Mammogram, left breast, cranio-caudal view. 53 y/o patient.
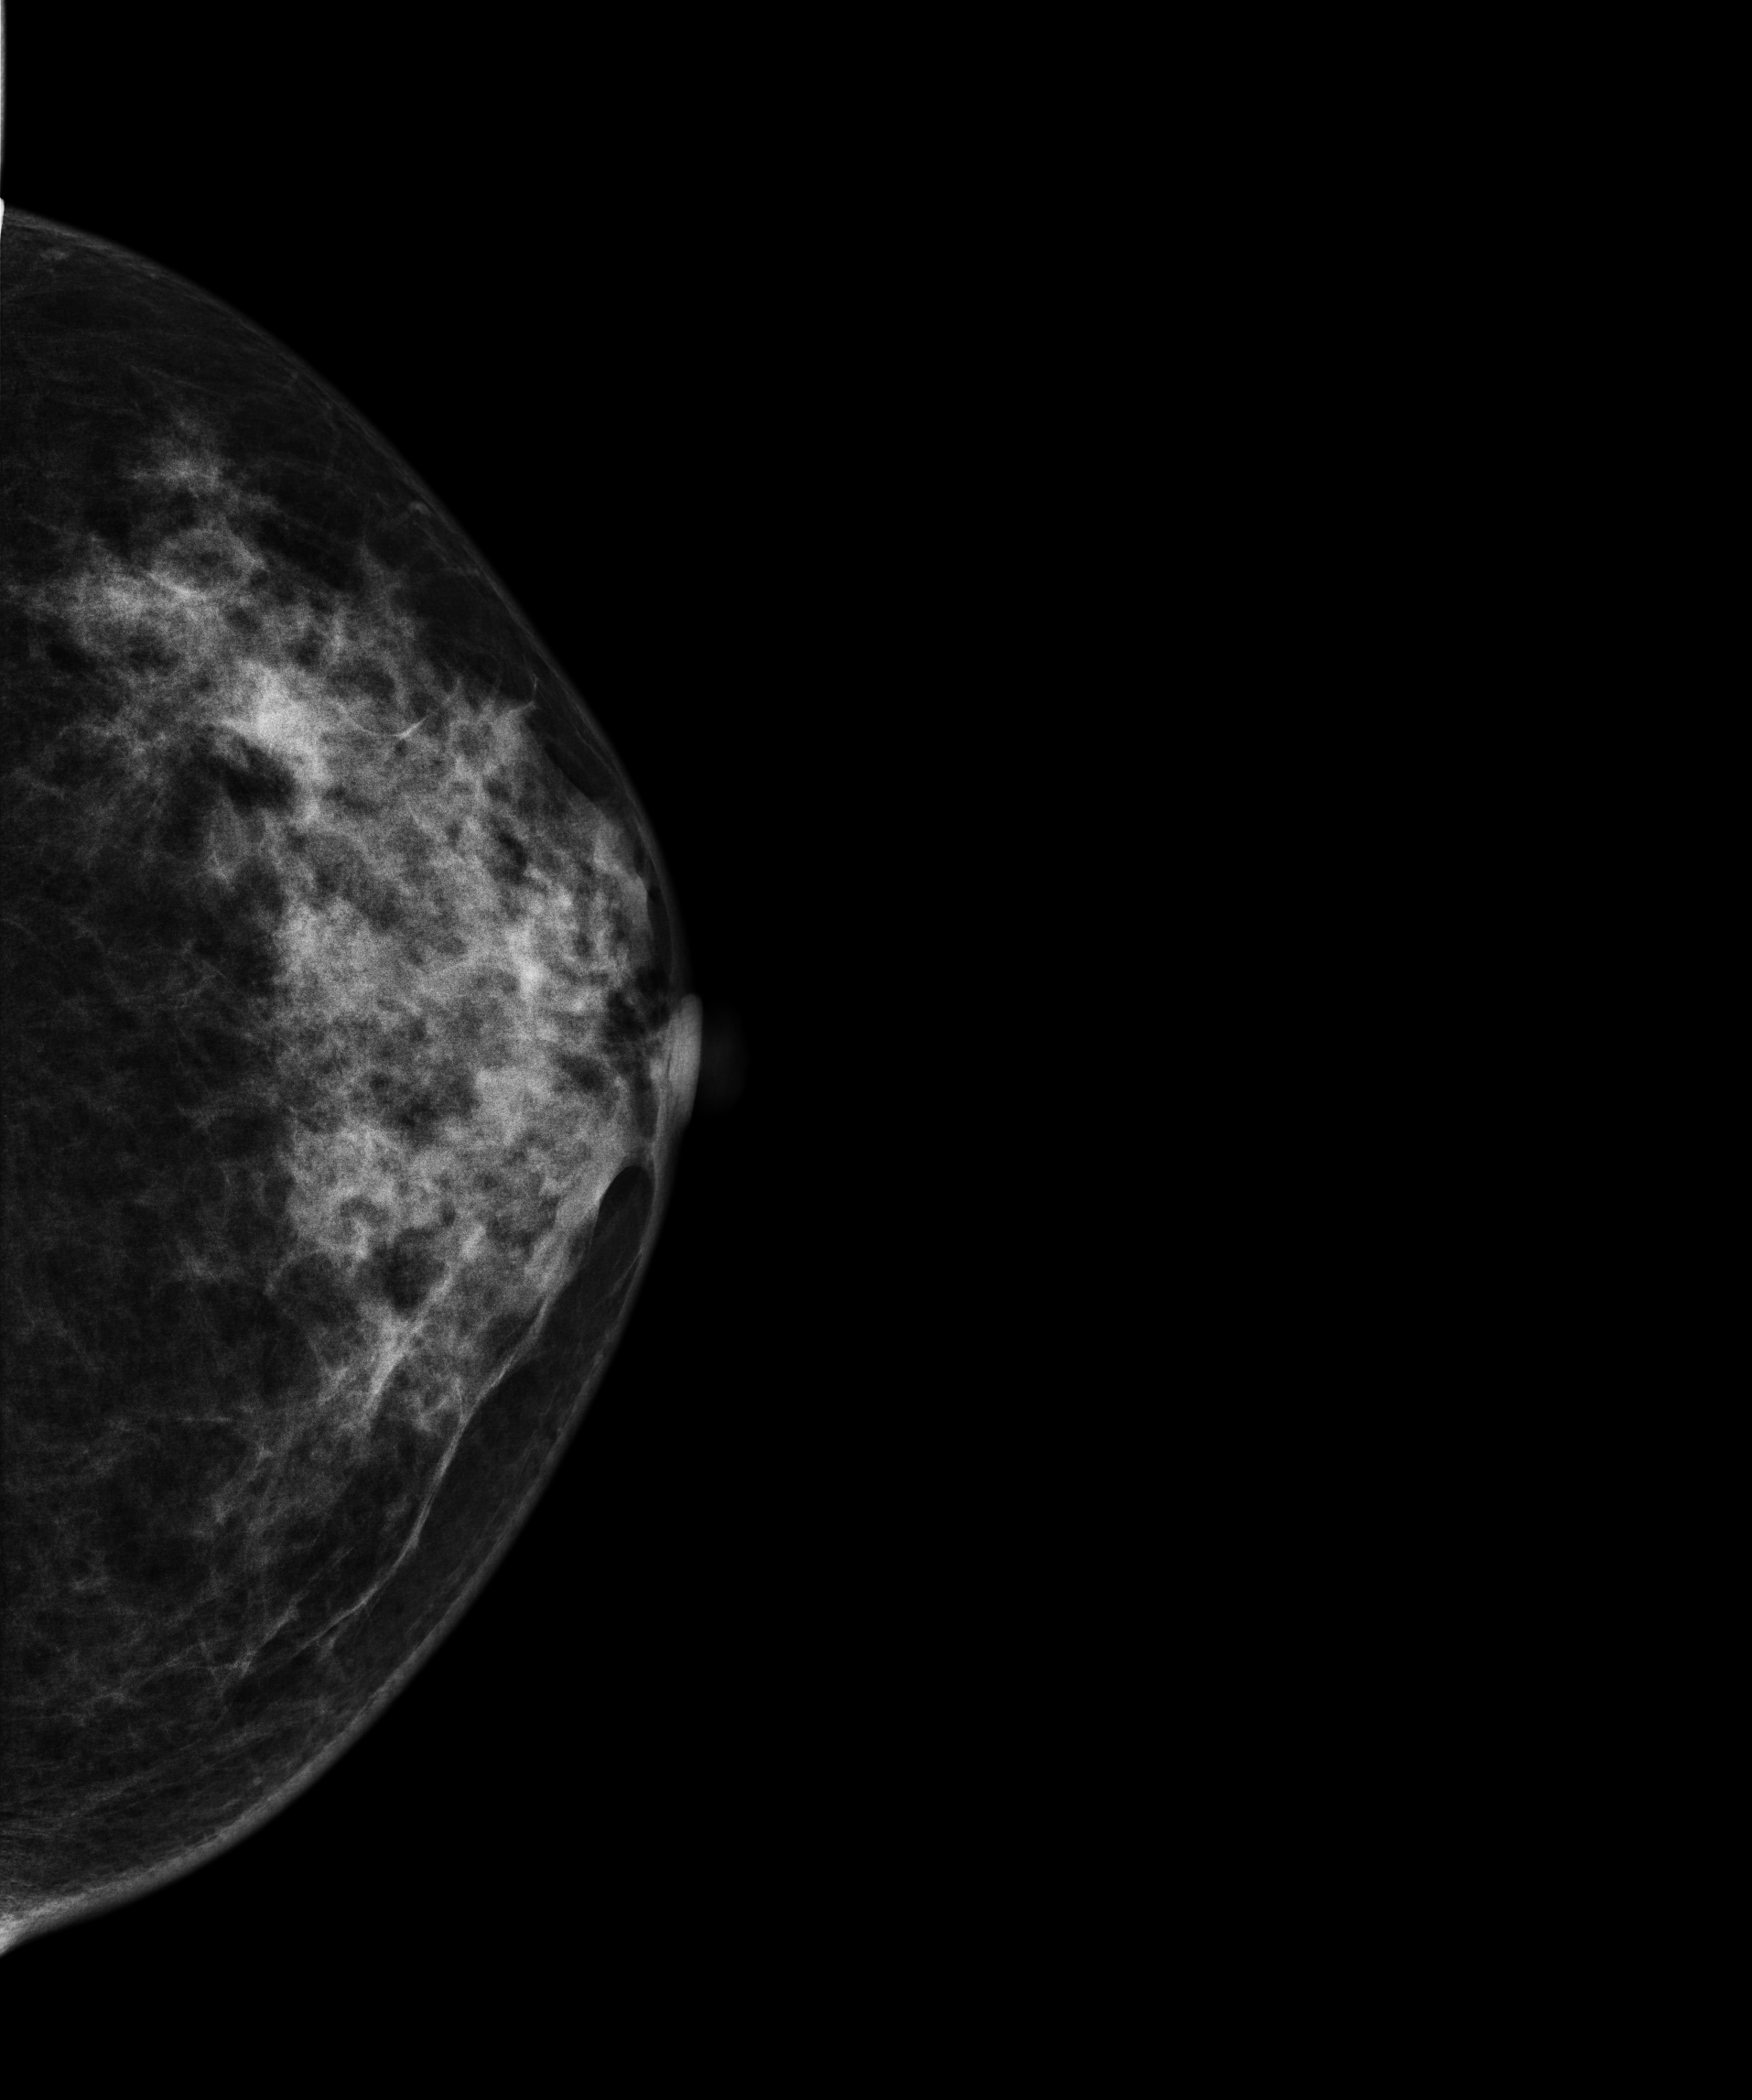
Contralateral breast — no documented abnormality on this side.